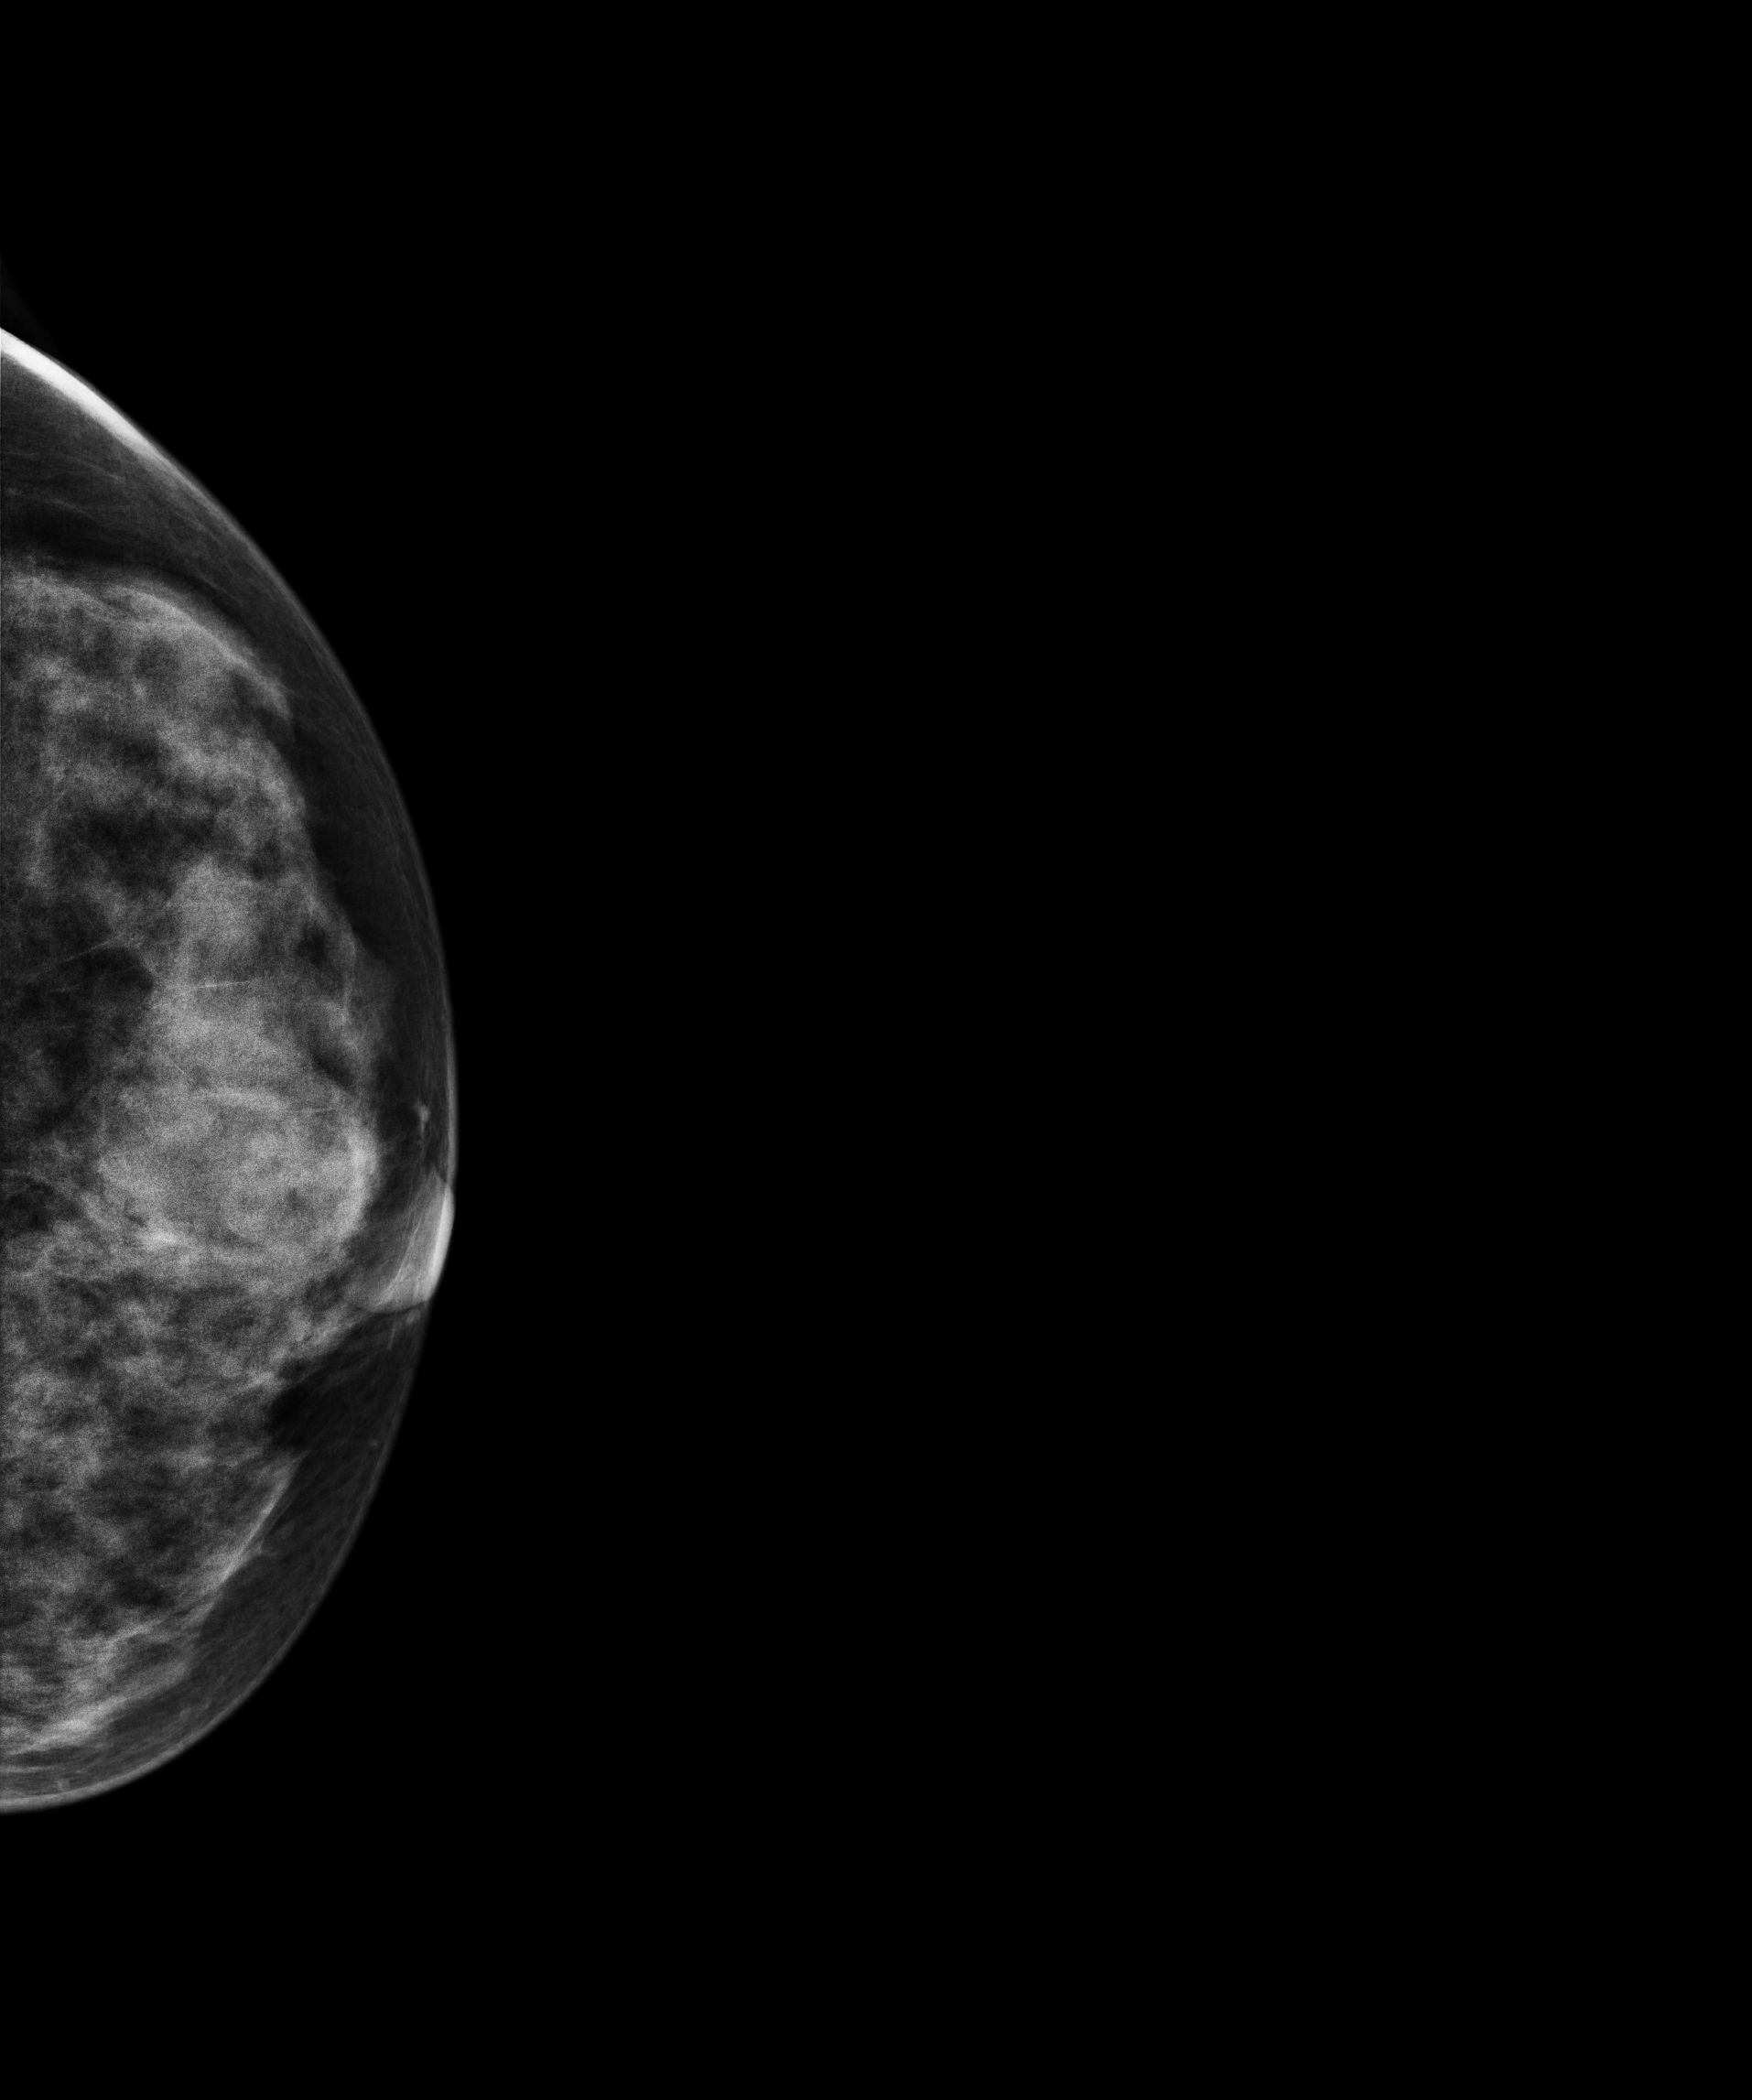
CC mammogram of the left breast. Patient age 46.
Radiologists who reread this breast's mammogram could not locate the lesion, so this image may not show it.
This breast has a mass, biopsy-proven benign.